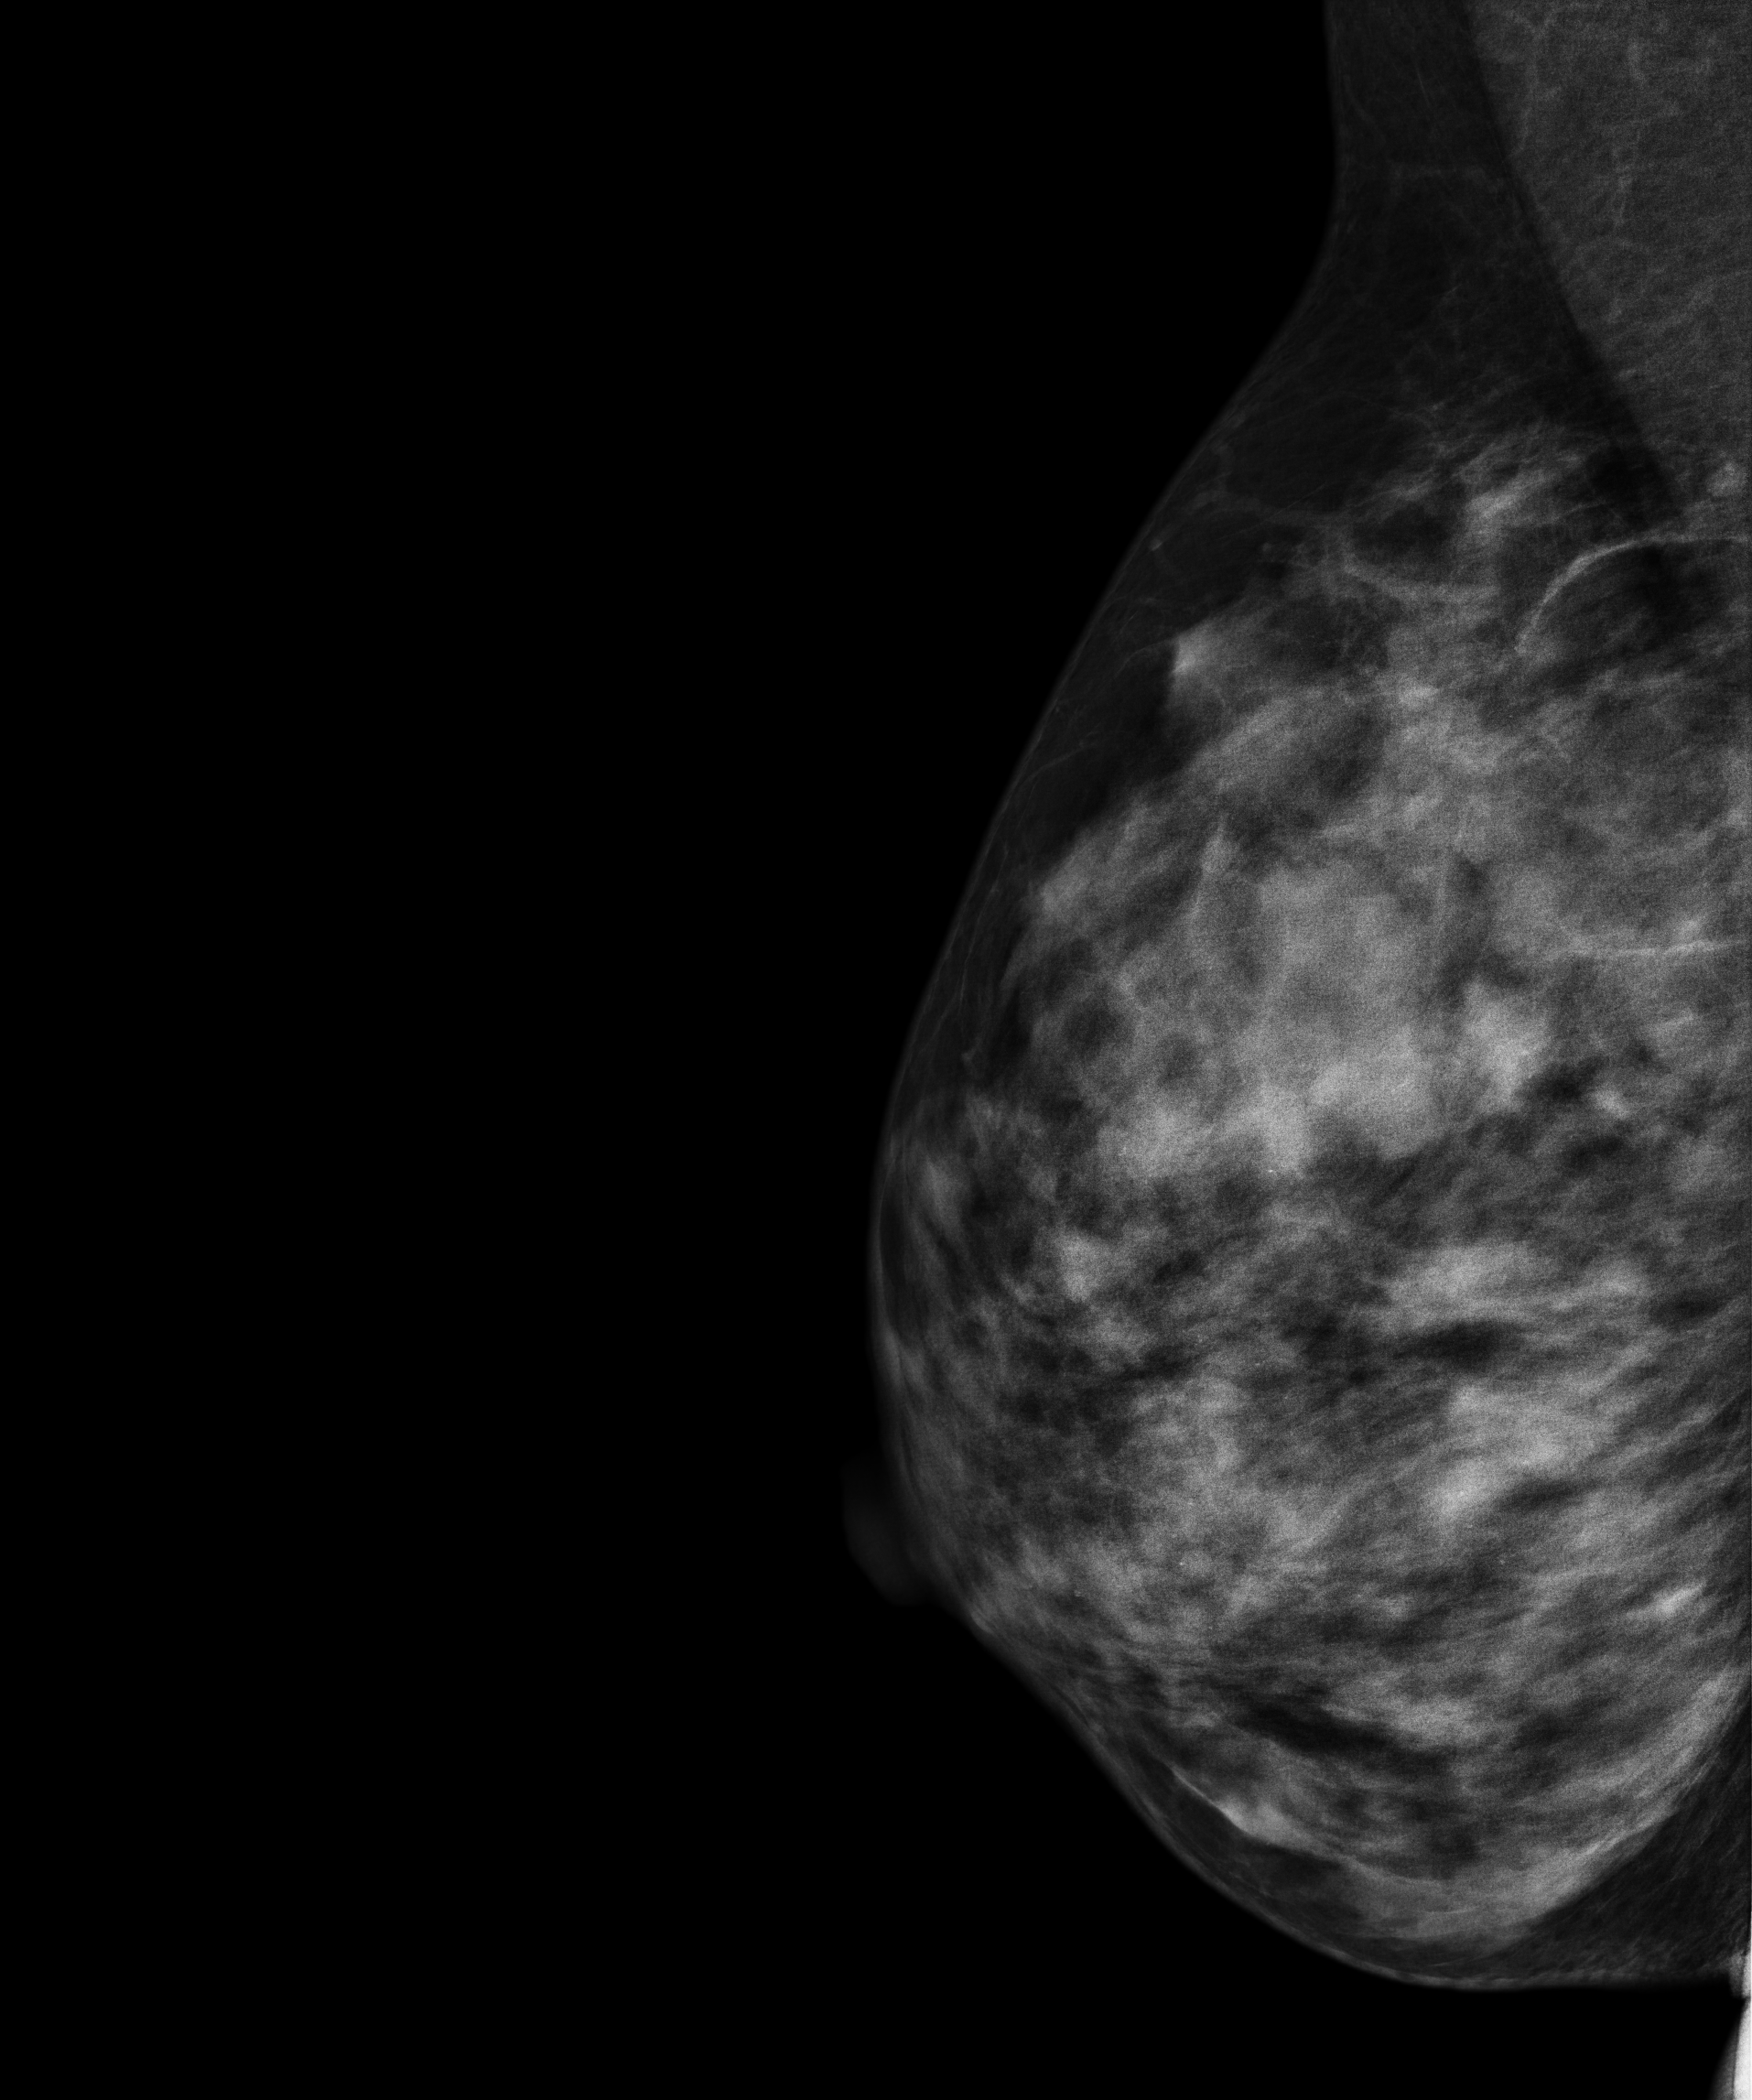
Medio-lateral oblique mammogram of the right breast. 40-year-old patient.
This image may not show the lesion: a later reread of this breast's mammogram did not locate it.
This breast has a mass, pathology-confirmed benign.